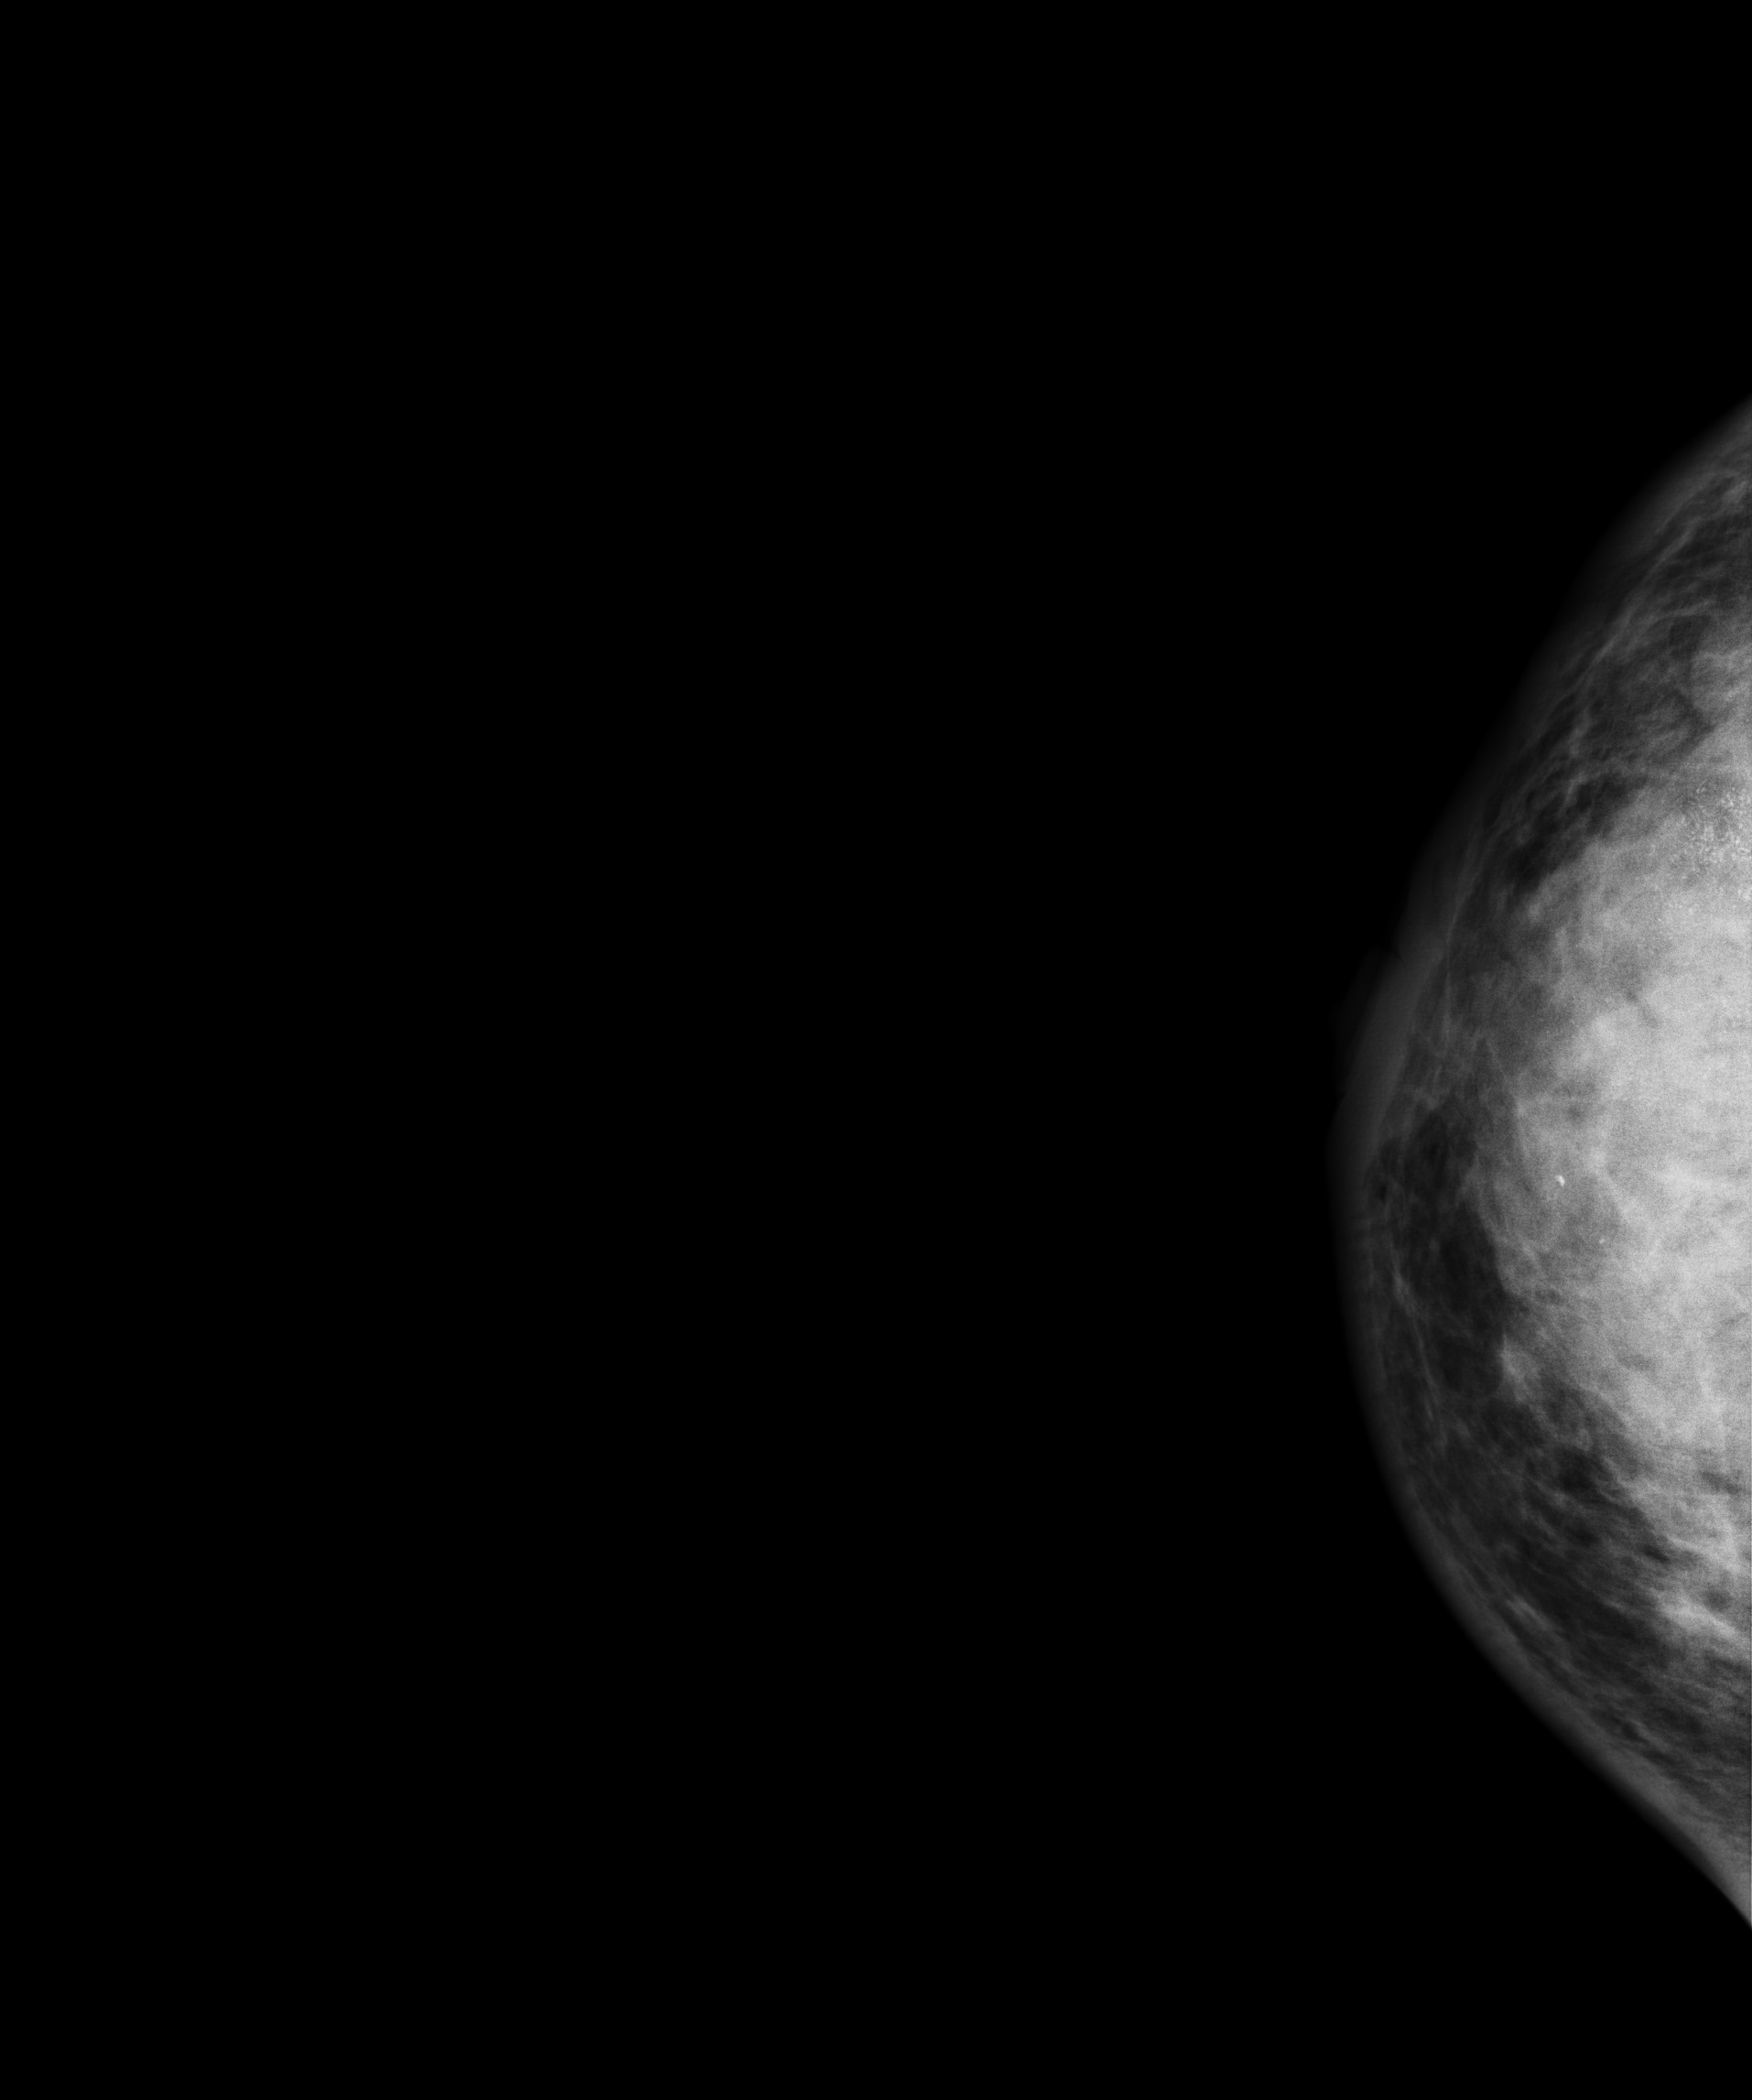
Right-breast mammogram, cranio-caudal. Patient age 48.
This breast has a mass and calcifications, biopsy-proven malignant. Molecular subtype: luminal B.